CC mammogram of the right breast. 35-year-old patient.
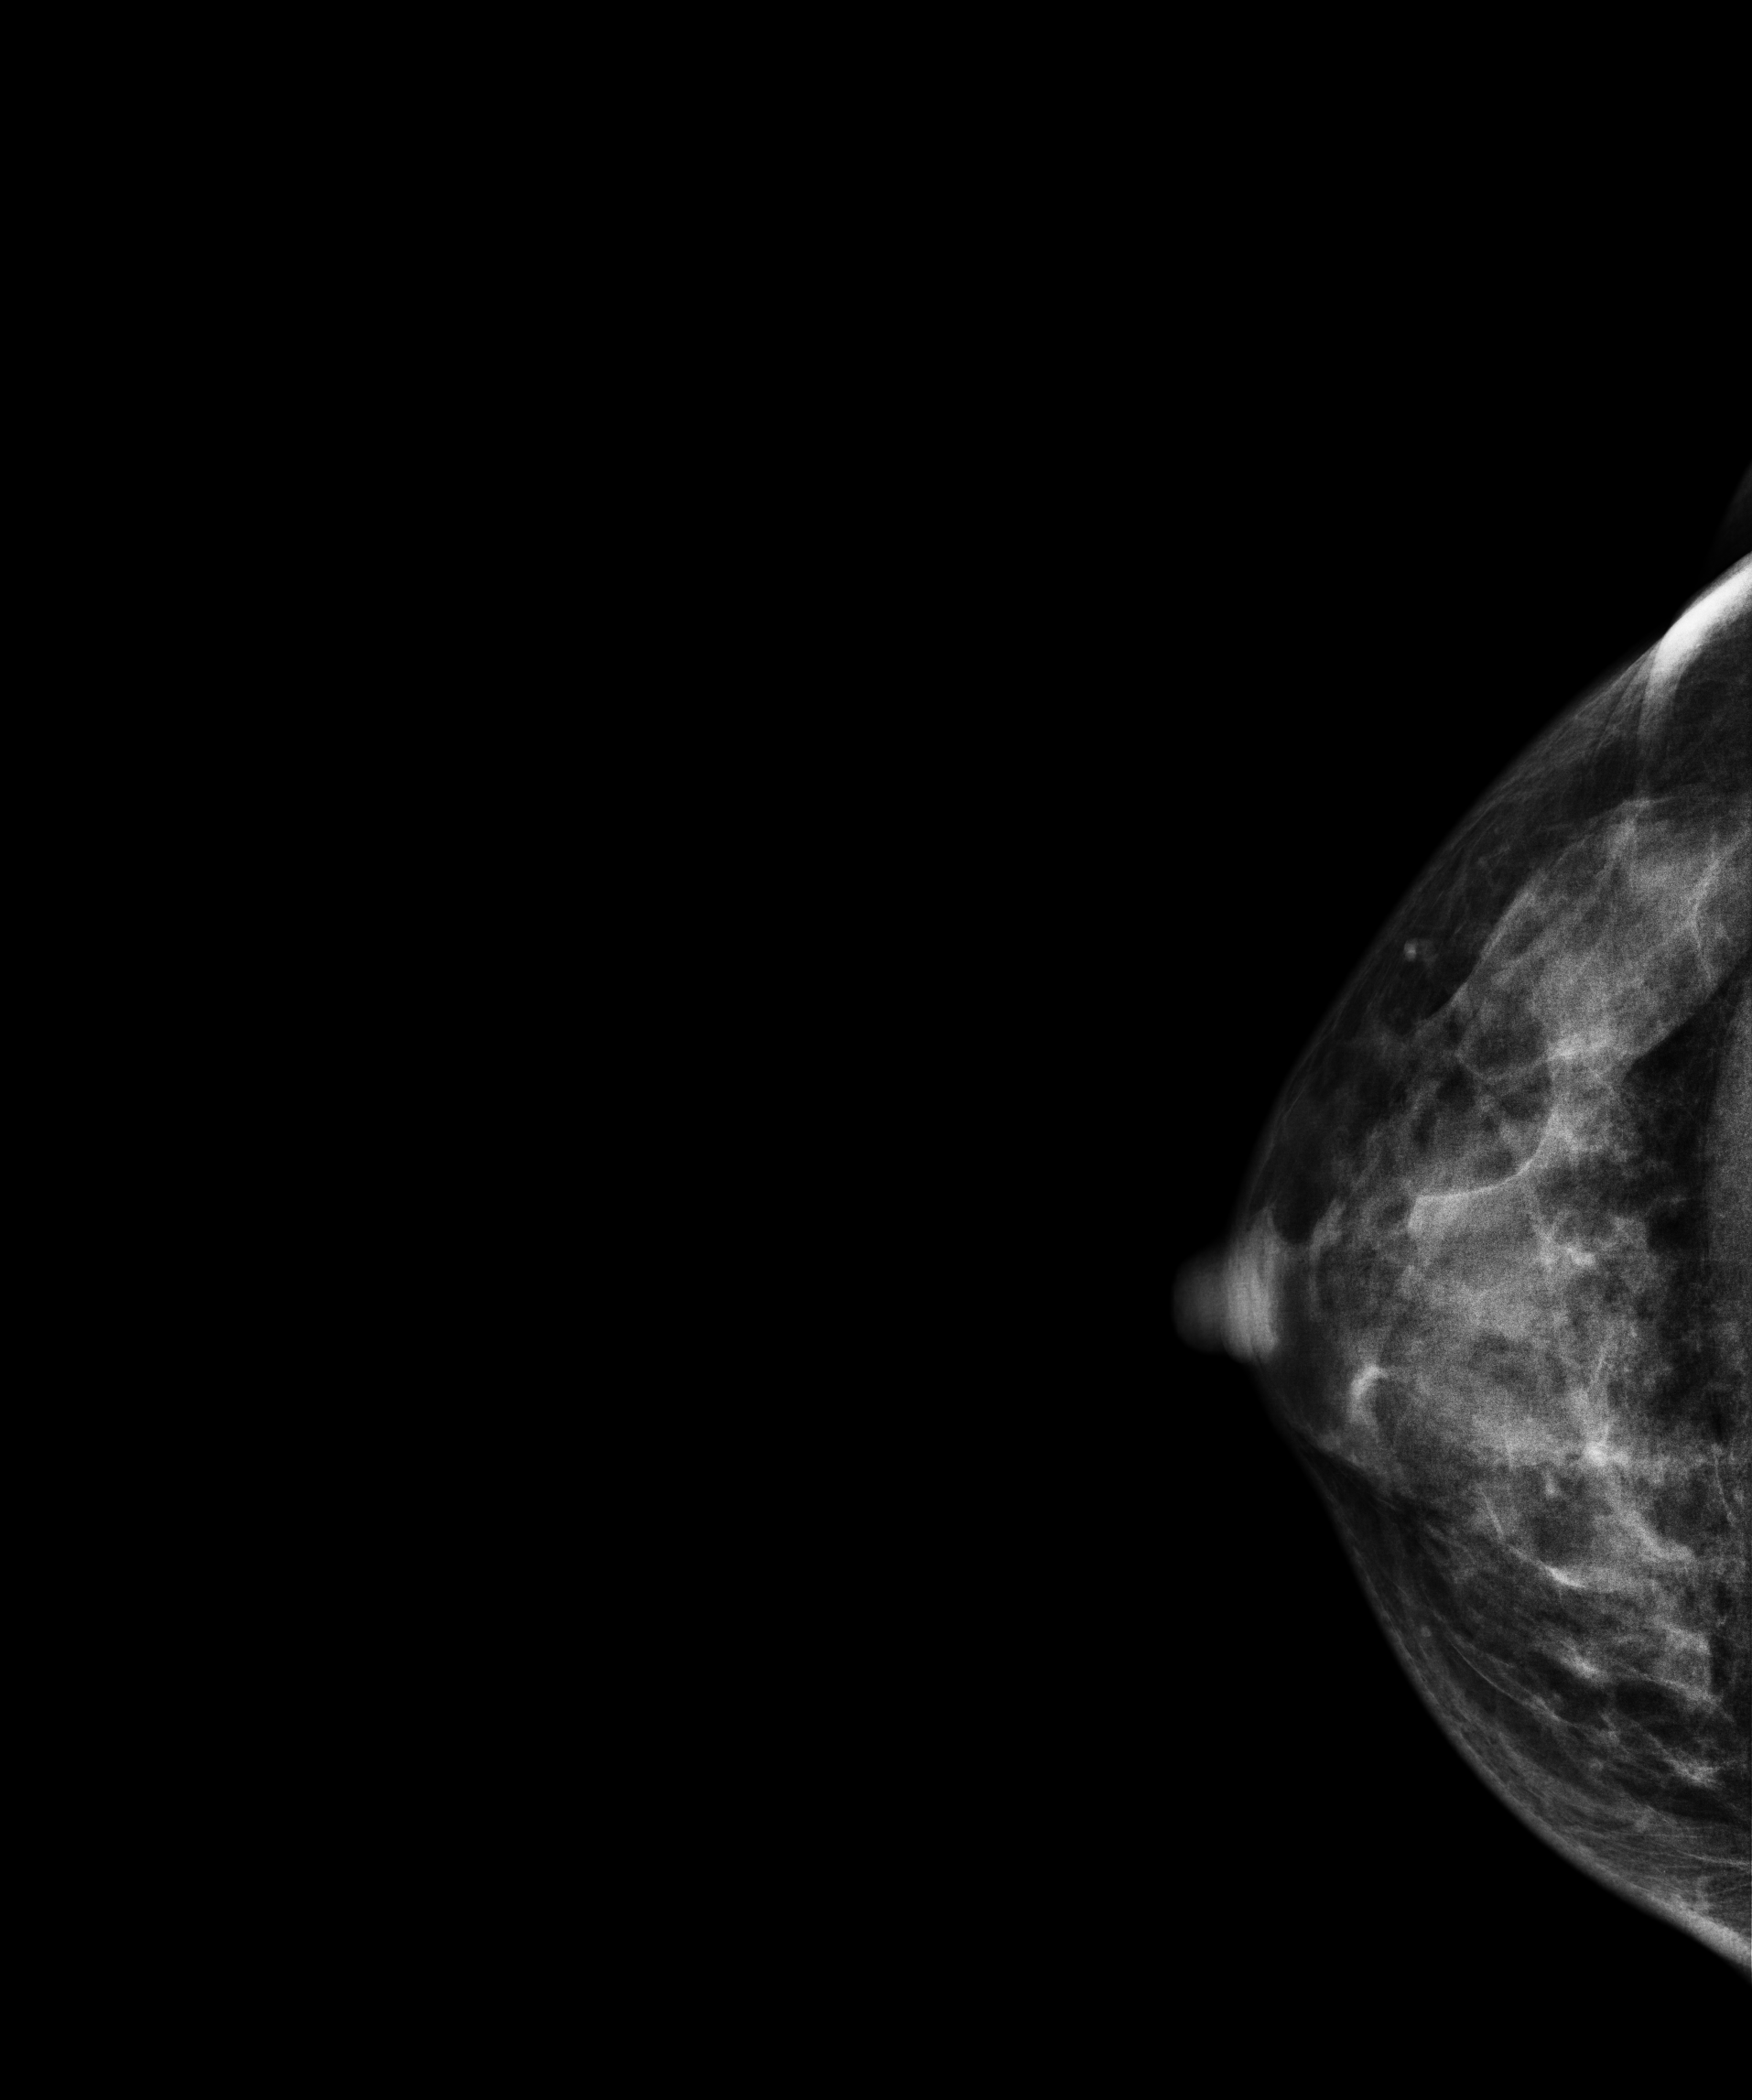
Contralateral breast — no documented abnormality on this side.